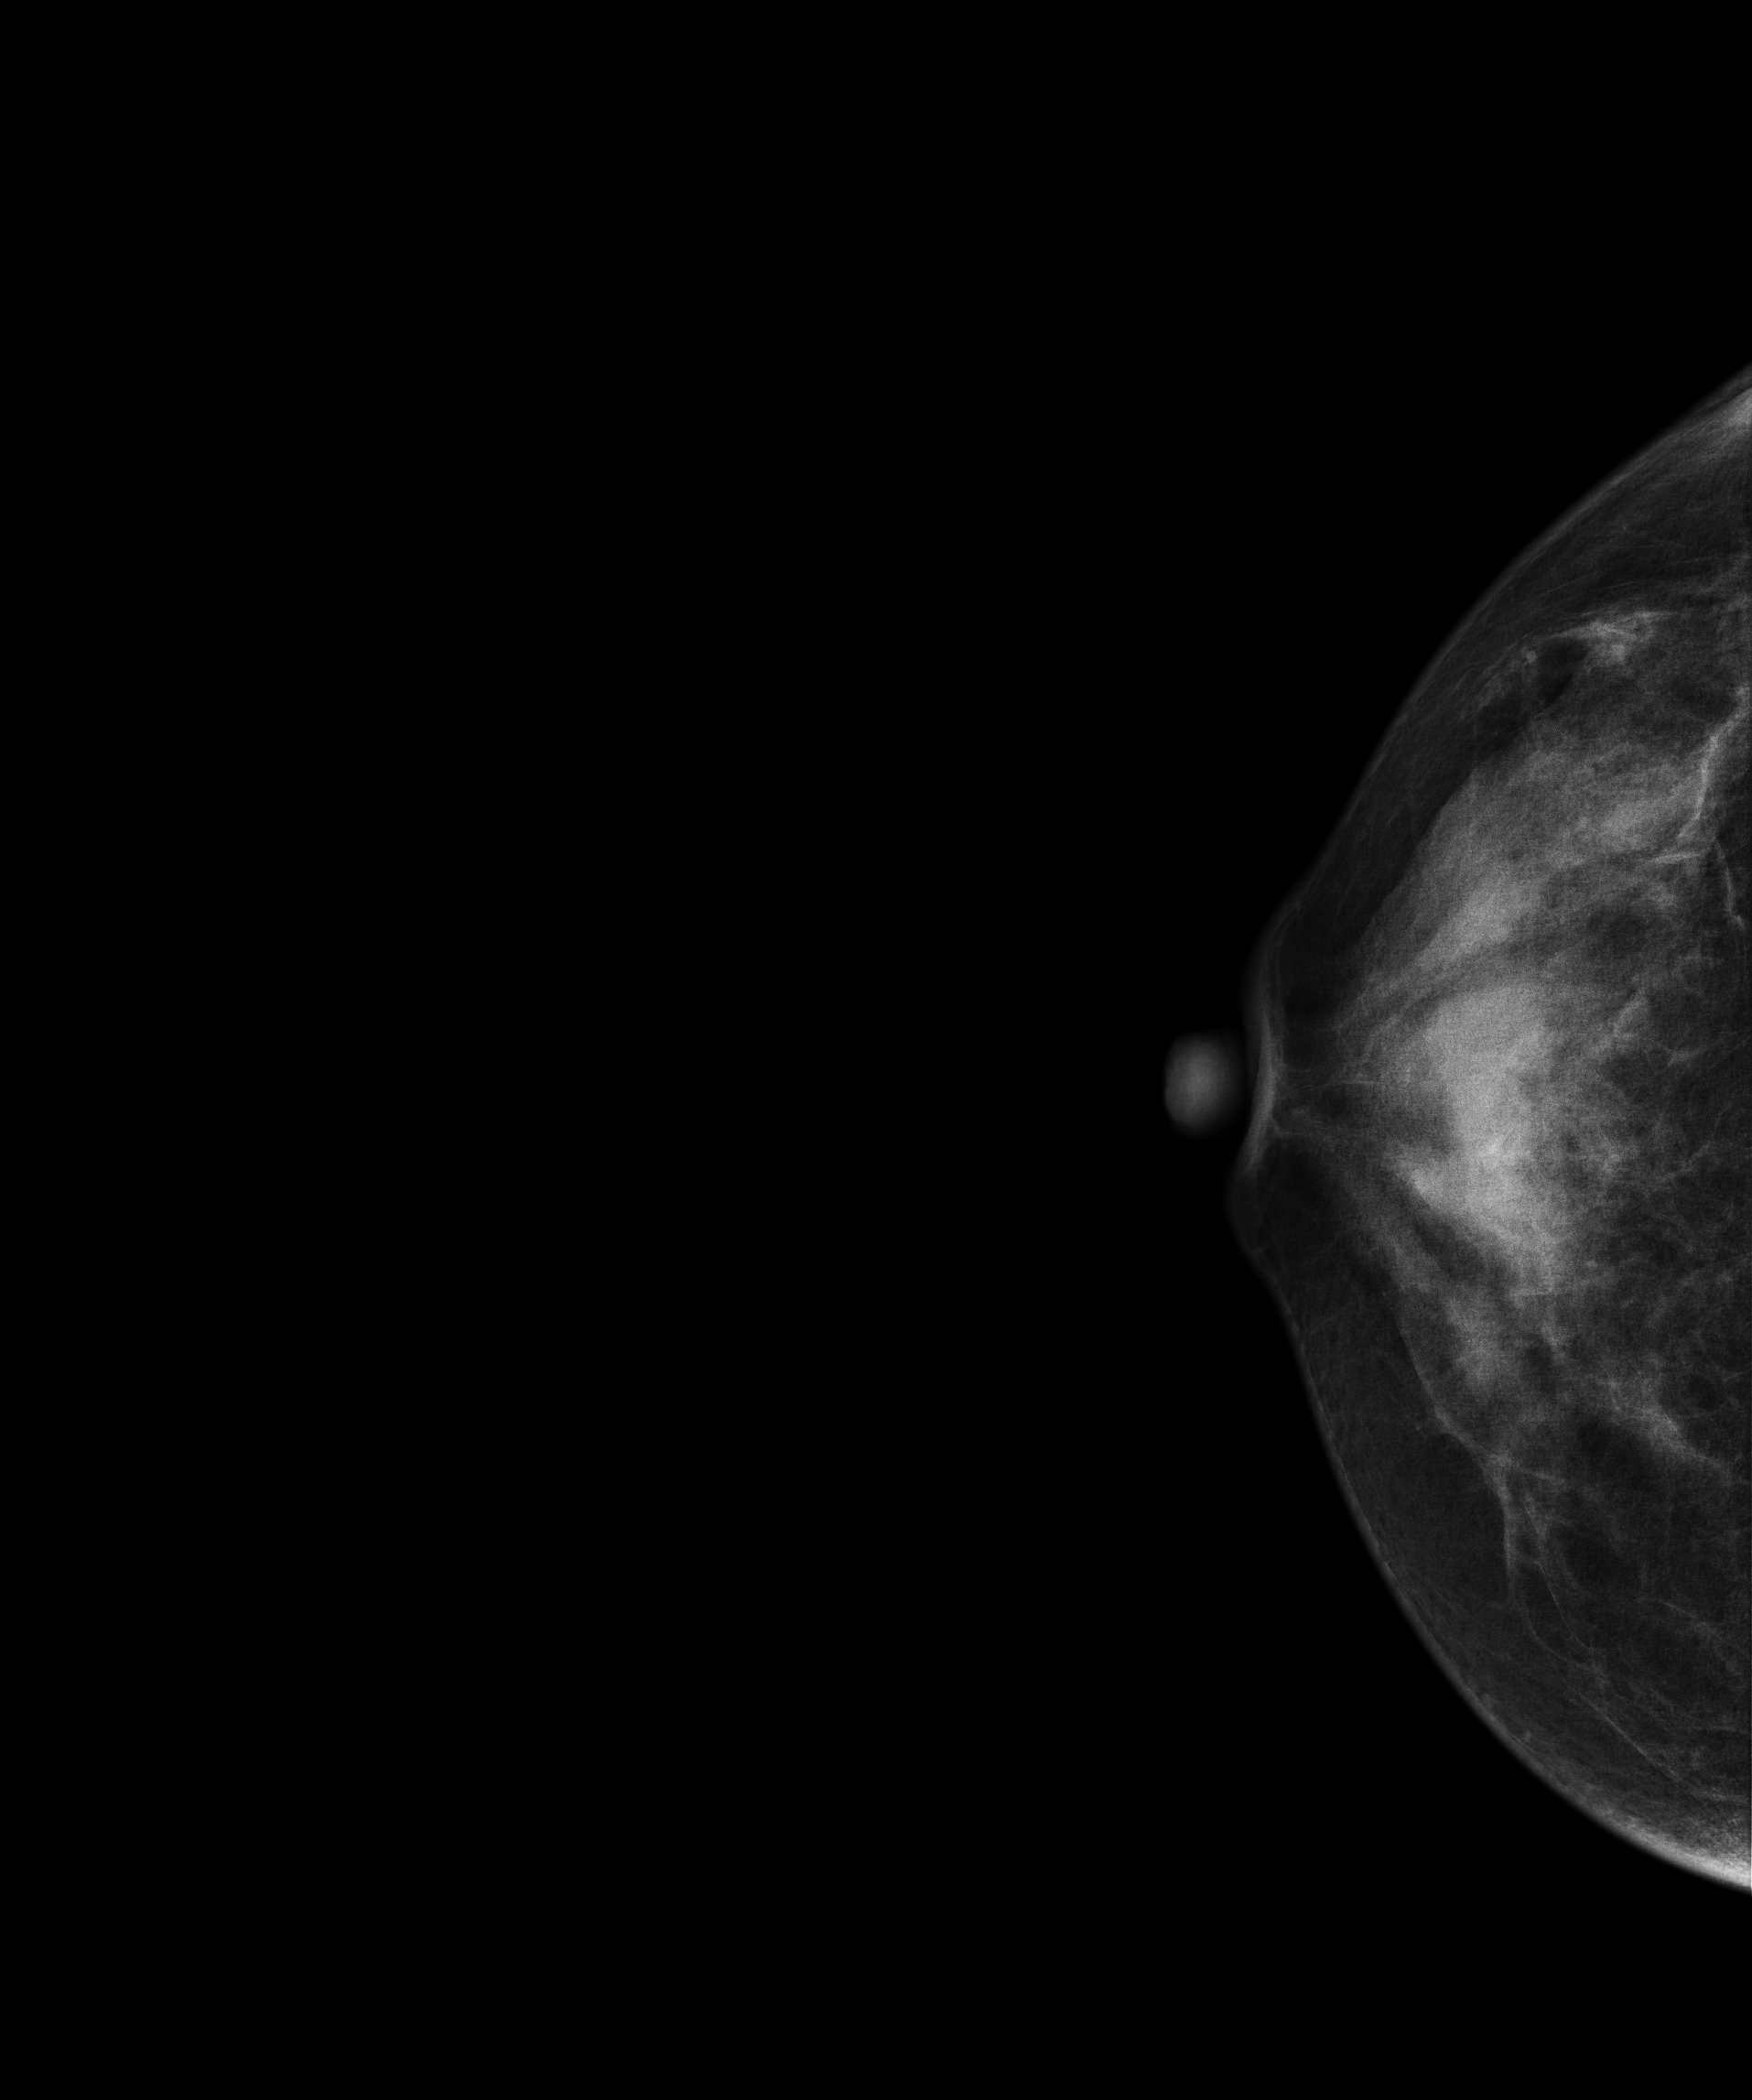
Right-breast mammogram, CC. 49-year-old patient.
Contralateral breast — no documented abnormality on this side.